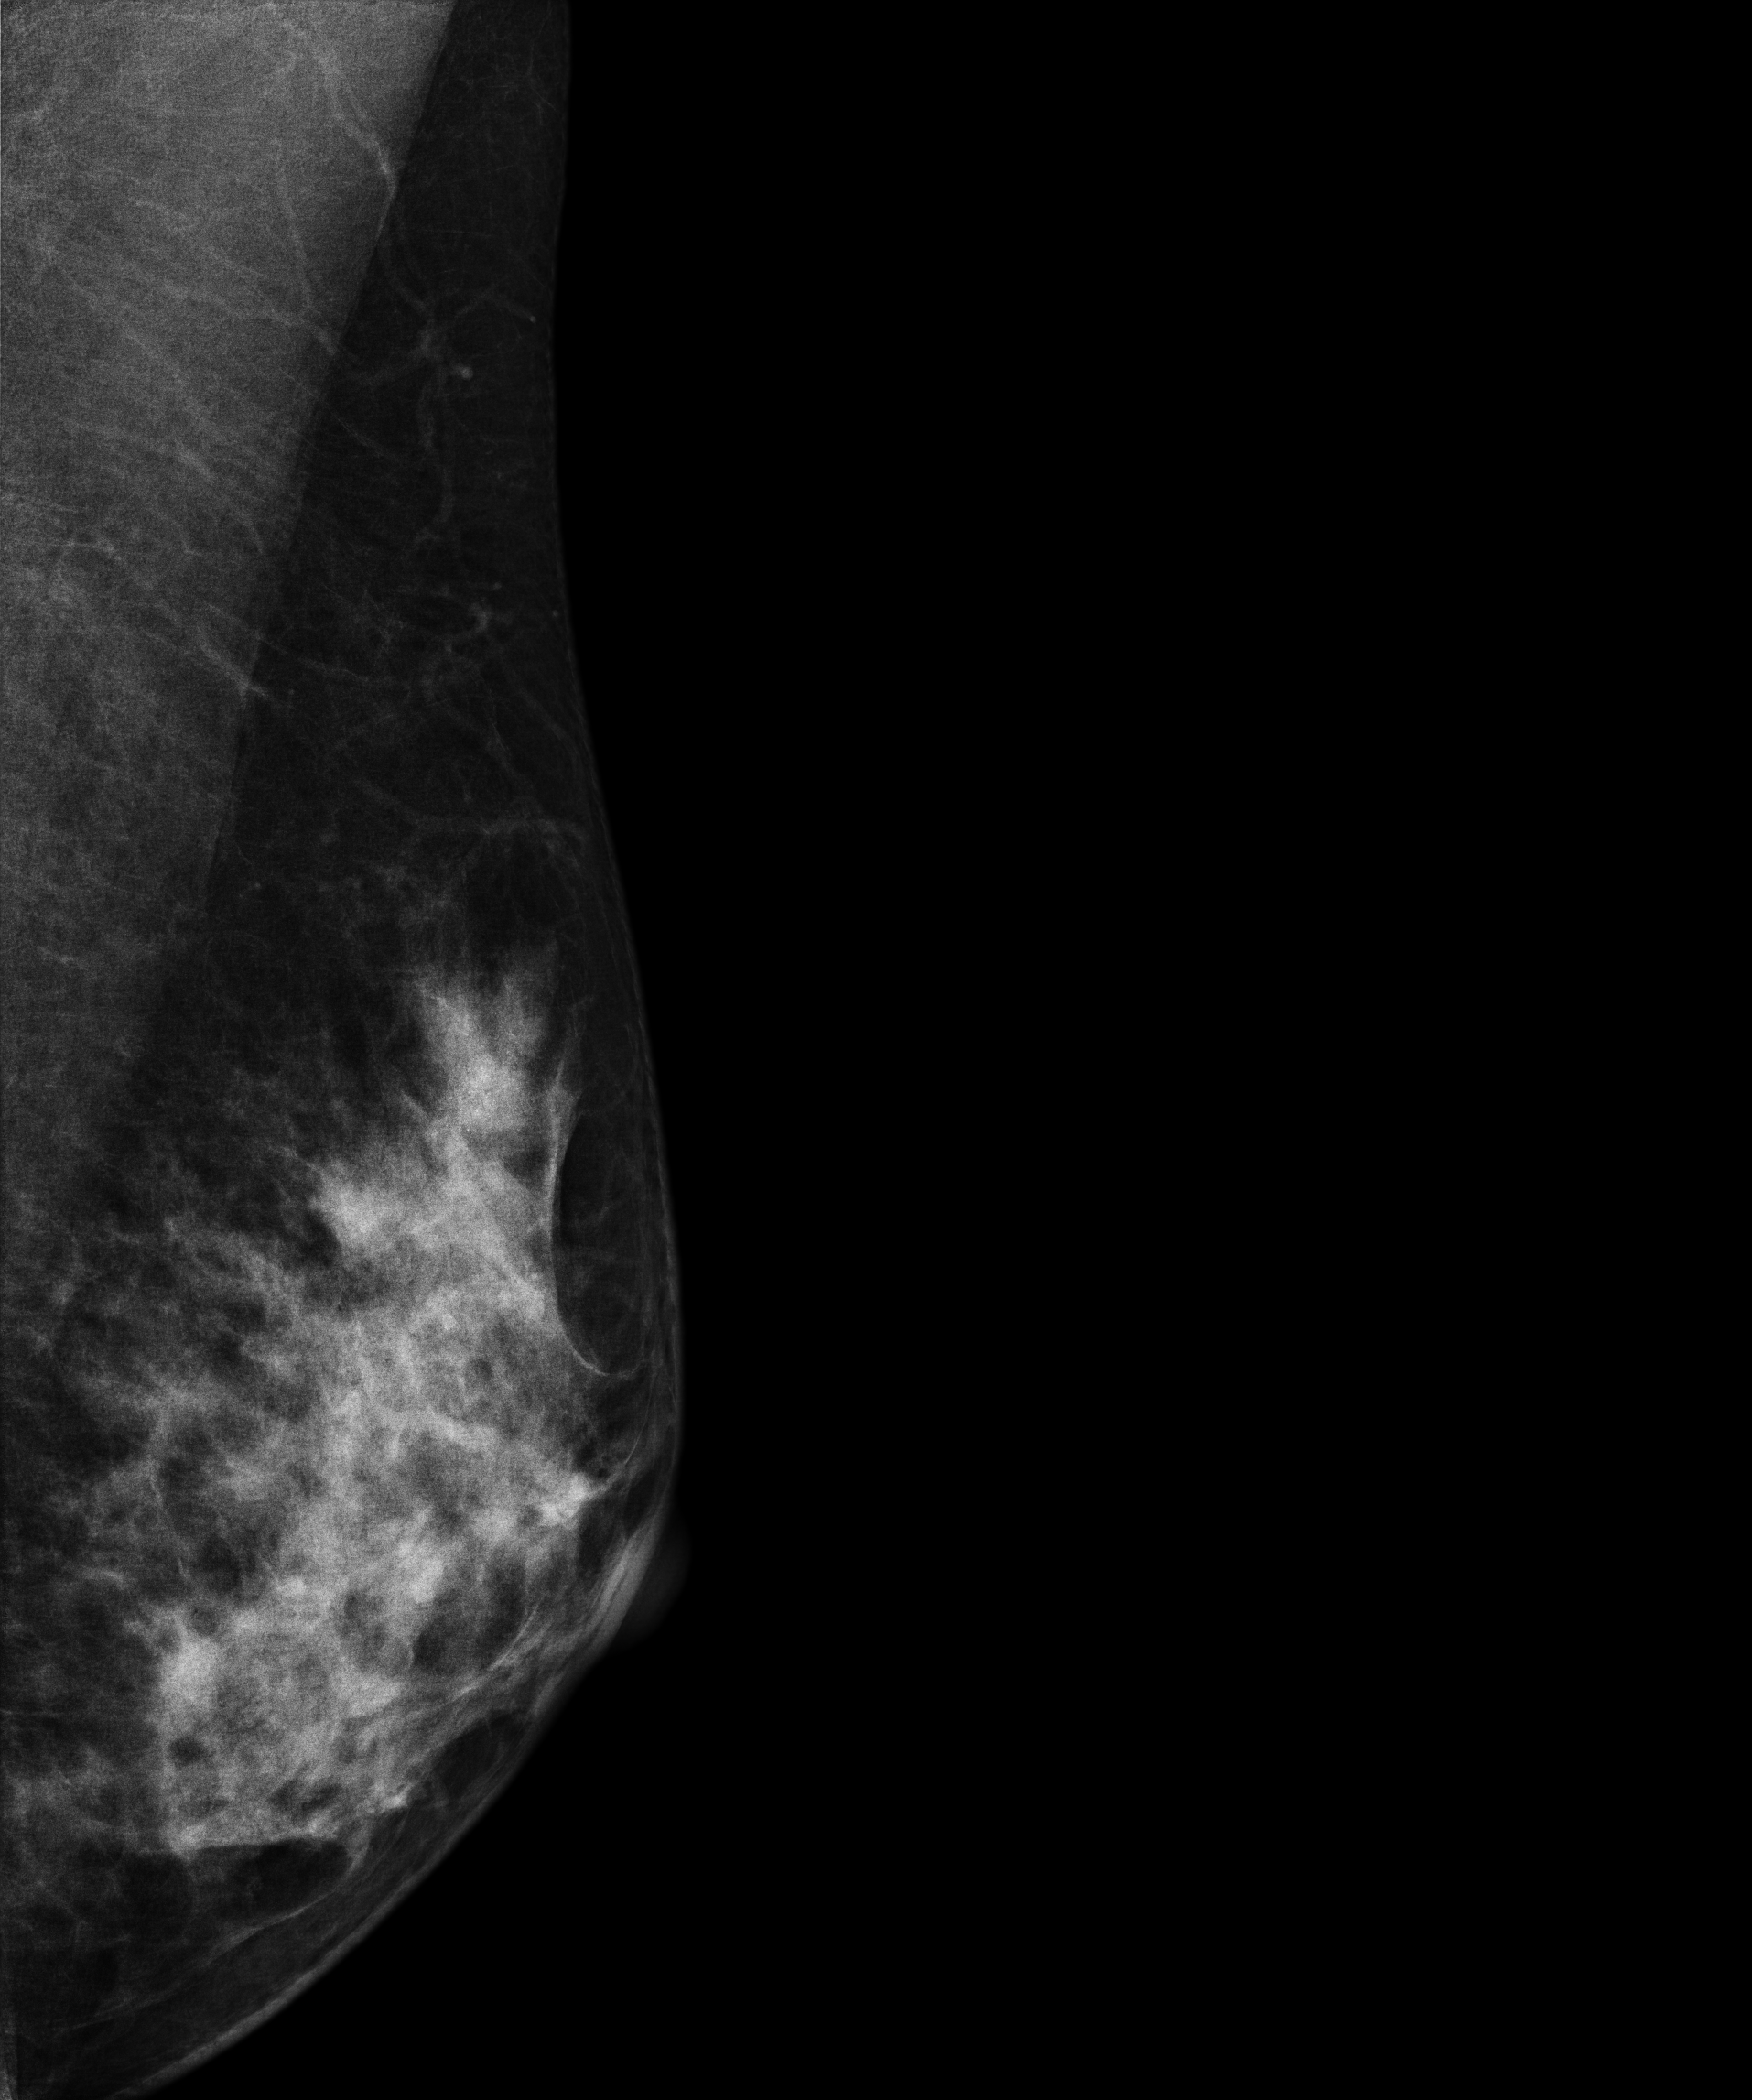
Mammogram — left medio-lateral oblique. 41-year-old patient.
This breast has a mass, pathology-confirmed benign.